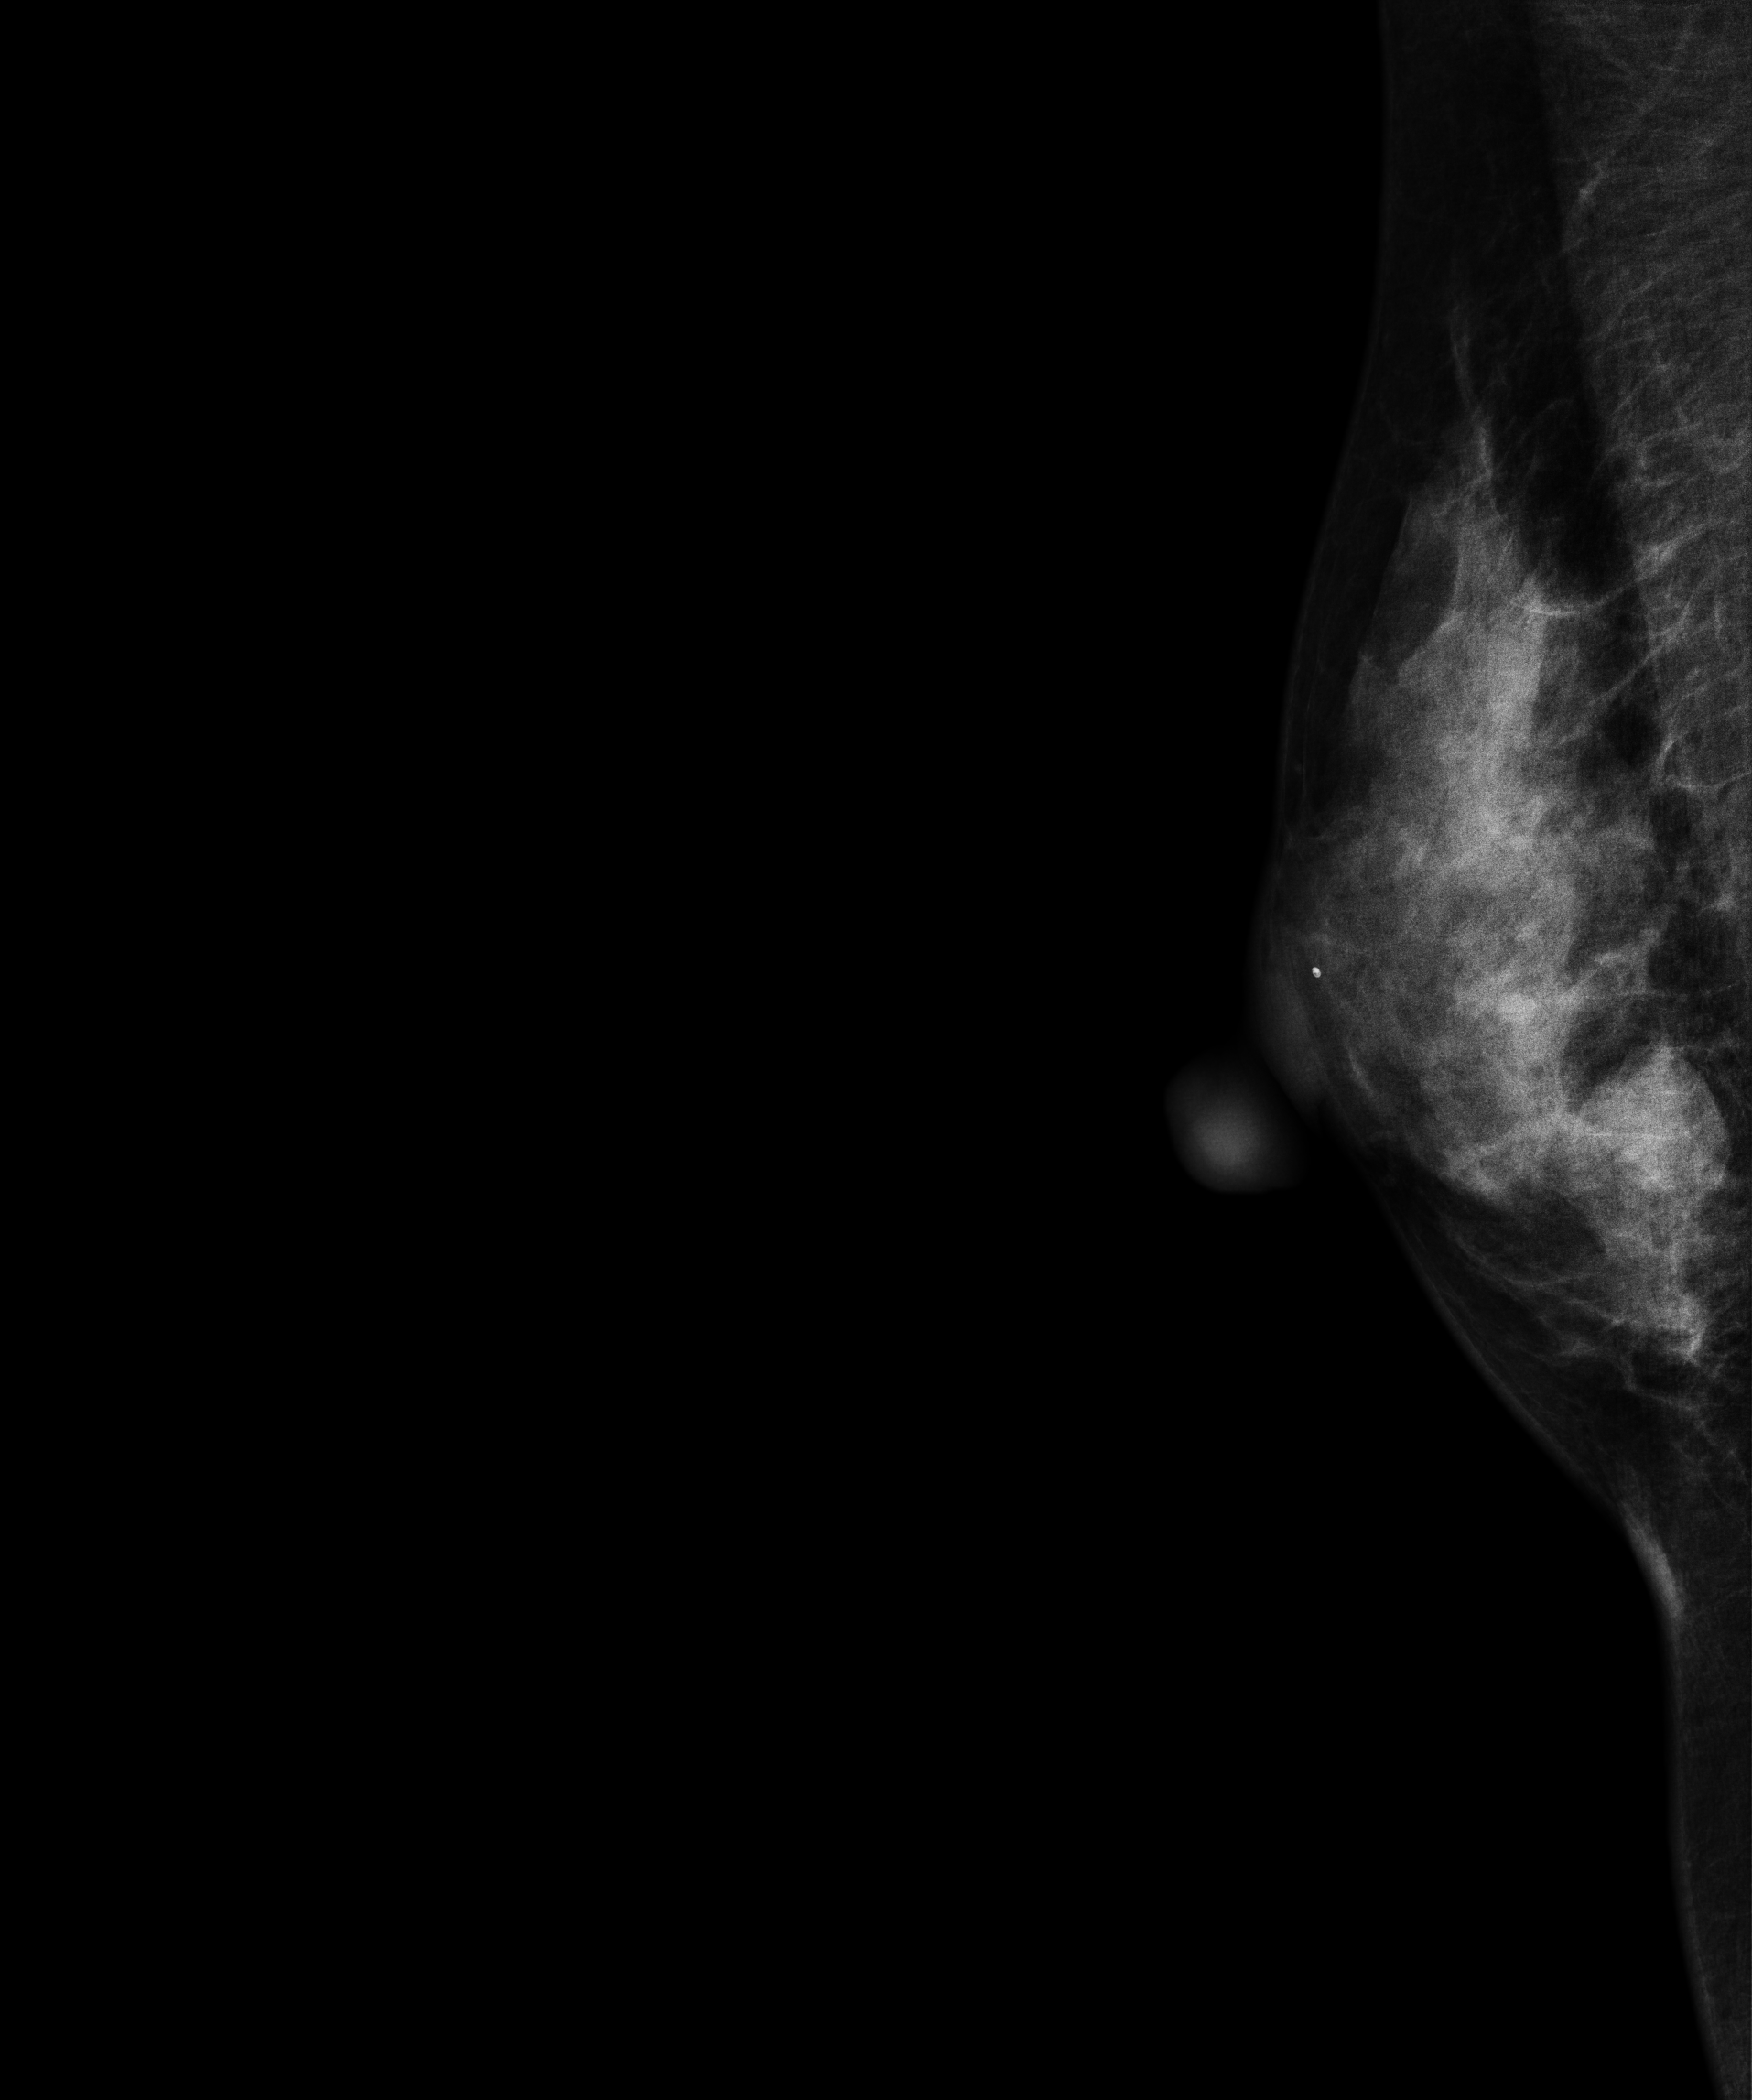
Mammogram — right MLO. 44-year-old patient.
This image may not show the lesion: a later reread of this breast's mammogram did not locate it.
This breast has a mass, pathology-confirmed benign.